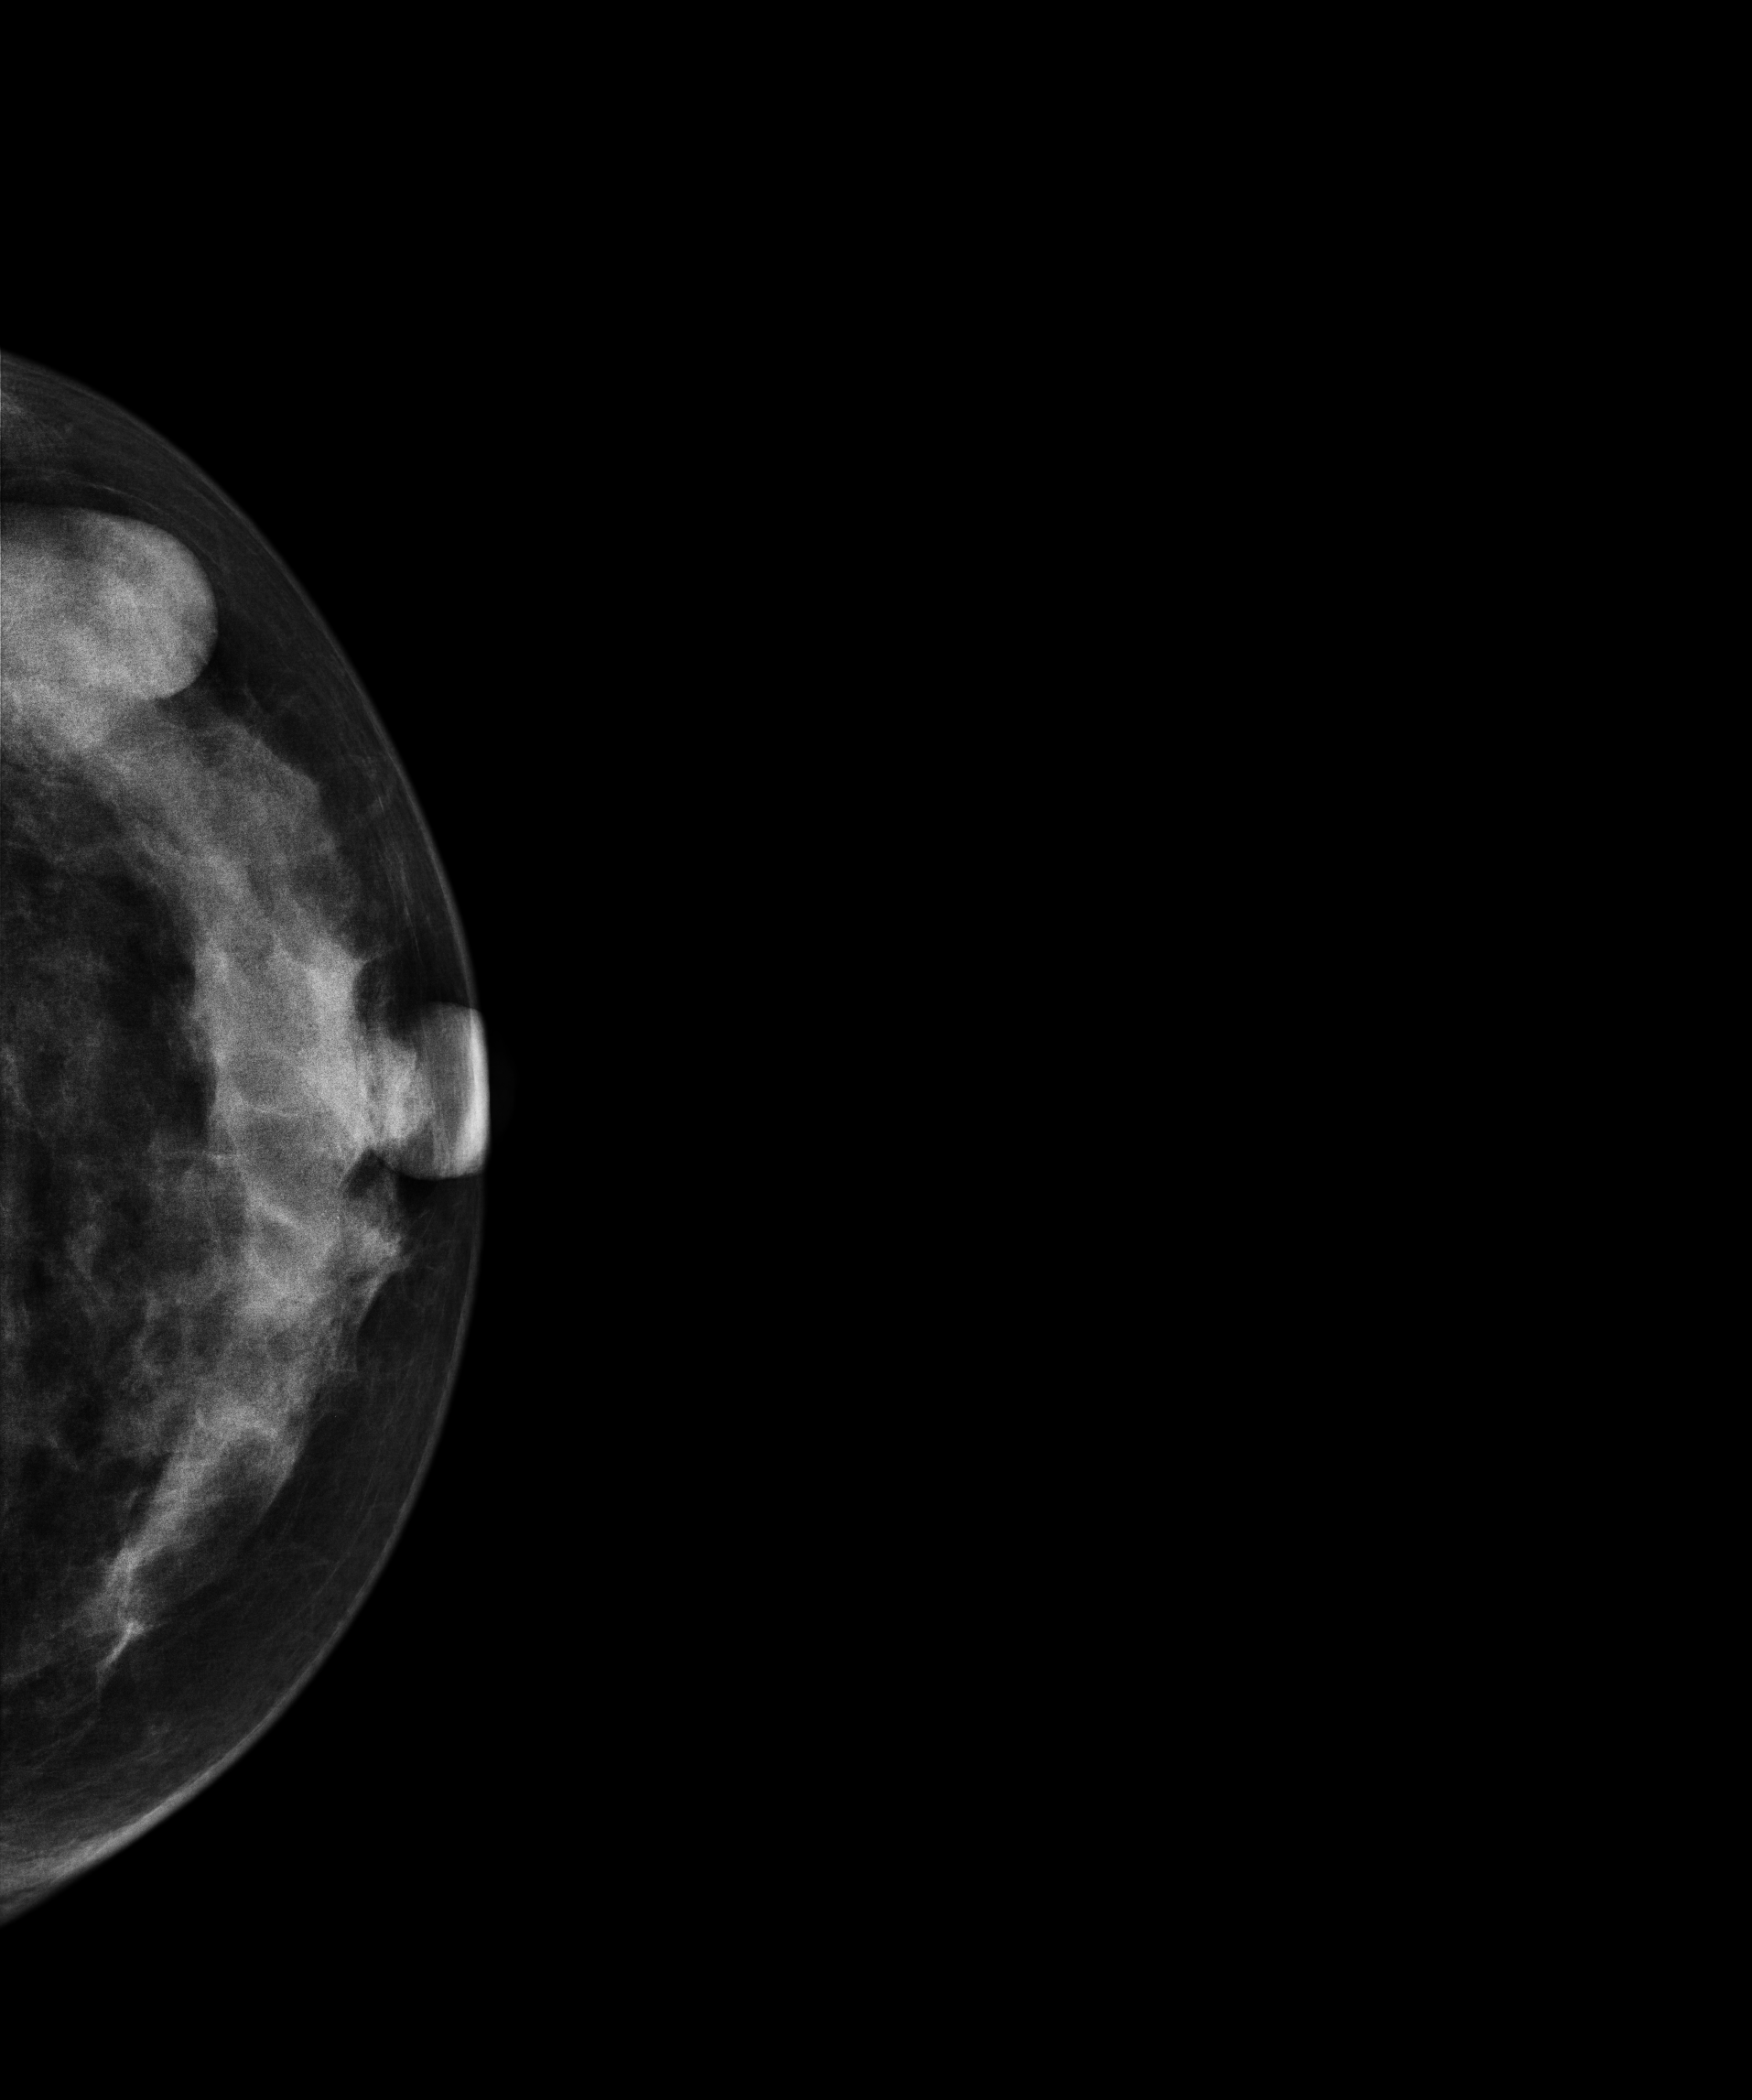
Mammogram — left cranio-caudal. 31 y/o patient.
This breast has a mass, pathology-confirmed benign.